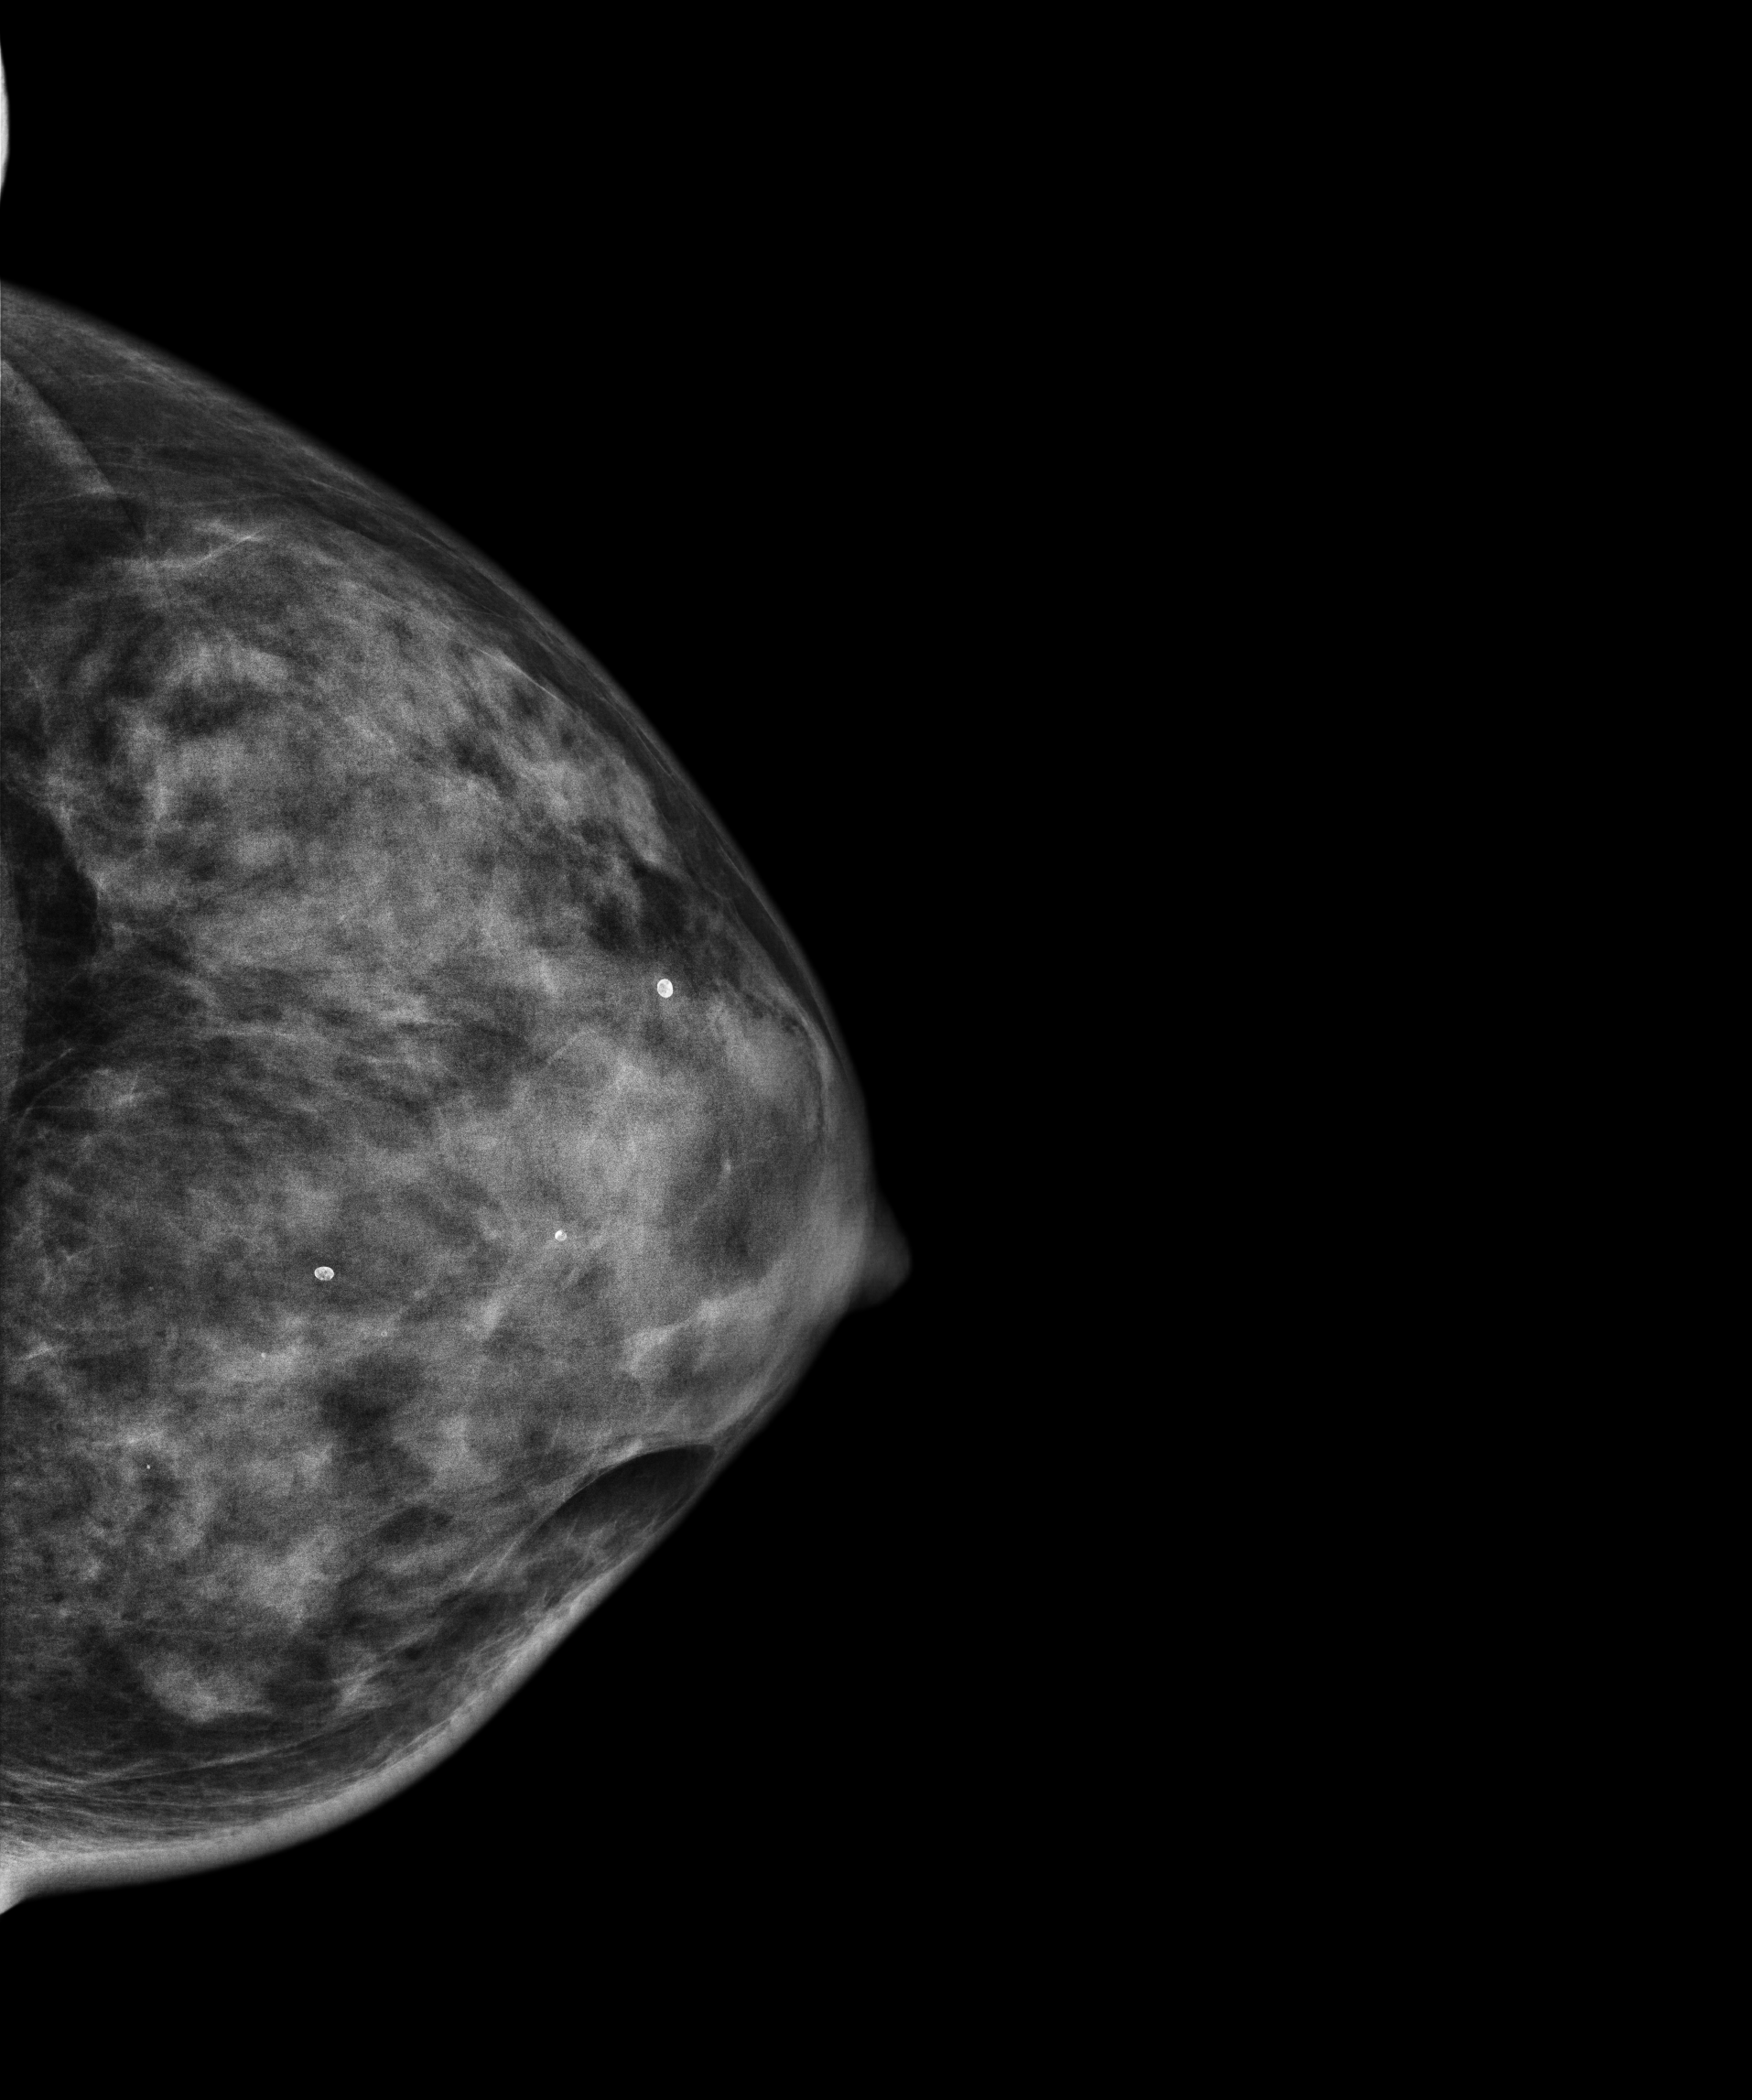
Left-breast mammogram, CC. 46-year-old patient.
Contralateral breast — no documented abnormality on this side.